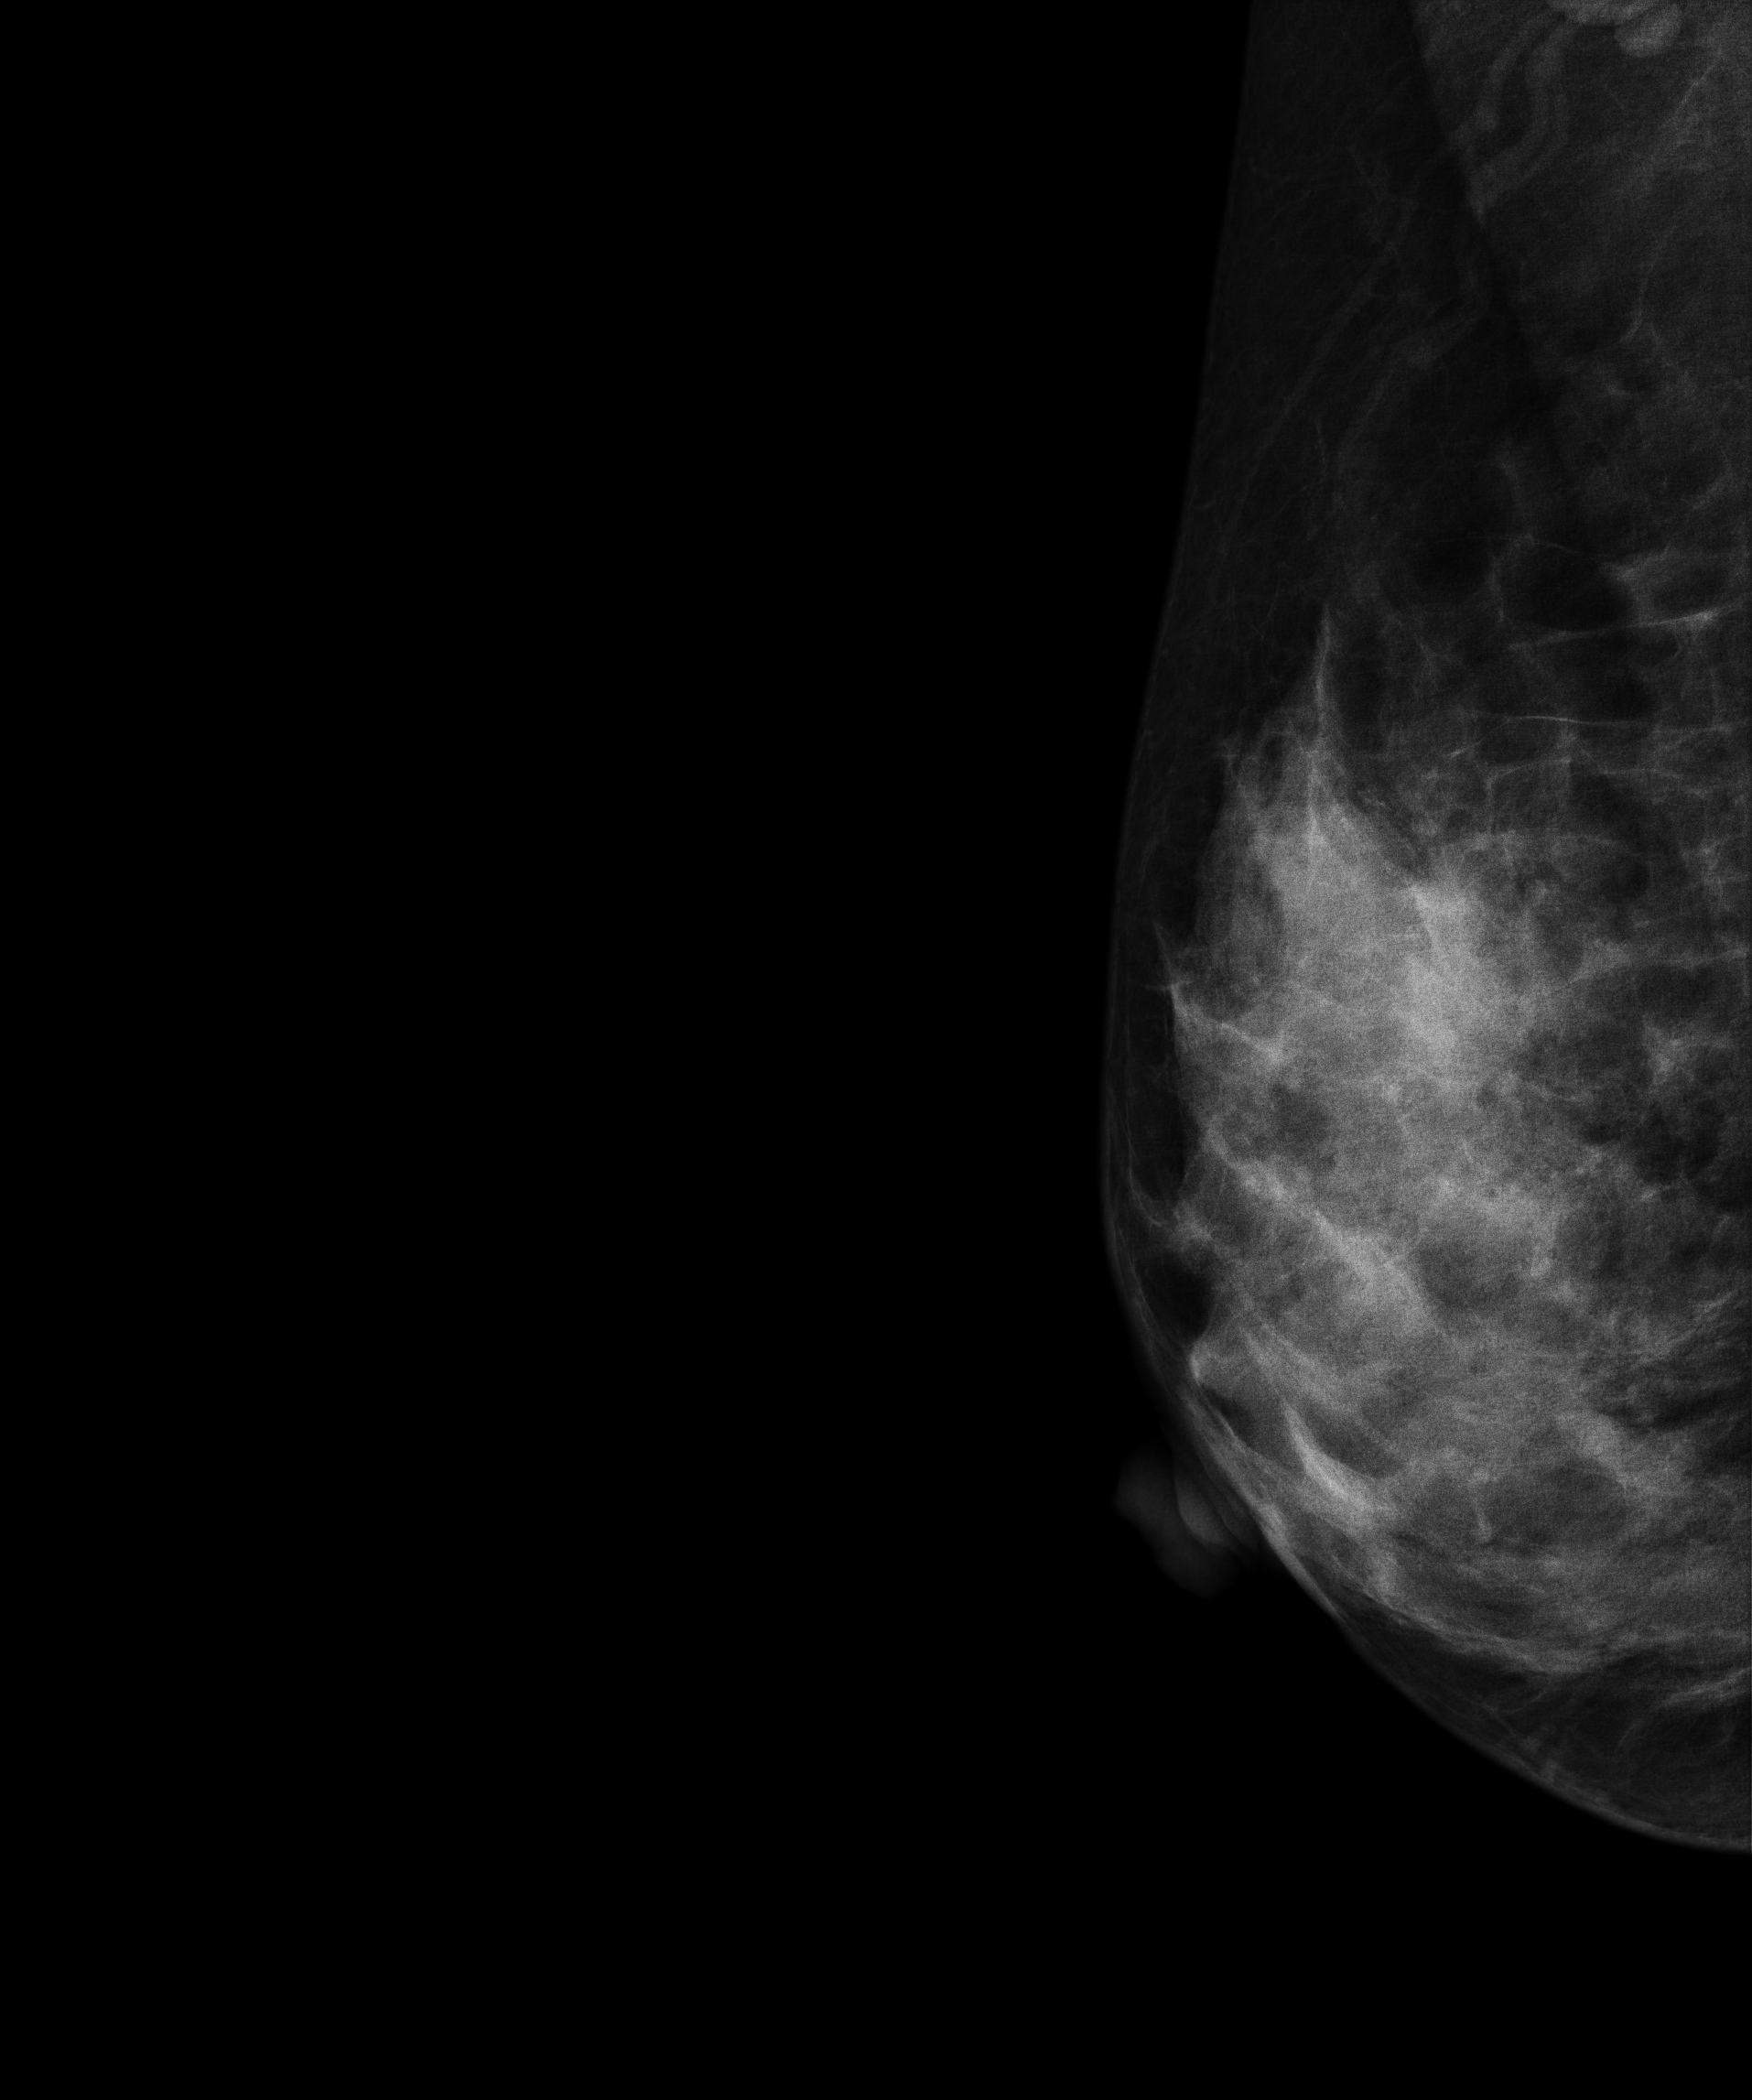
Mammogram, right breast, medio-lateral oblique view. 42-year-old patient.
This breast has a mass, pathology-confirmed malignant. Molecular subtype: triple-negative.